Right-breast mammogram, medio-lateral oblique. 37 y/o patient.
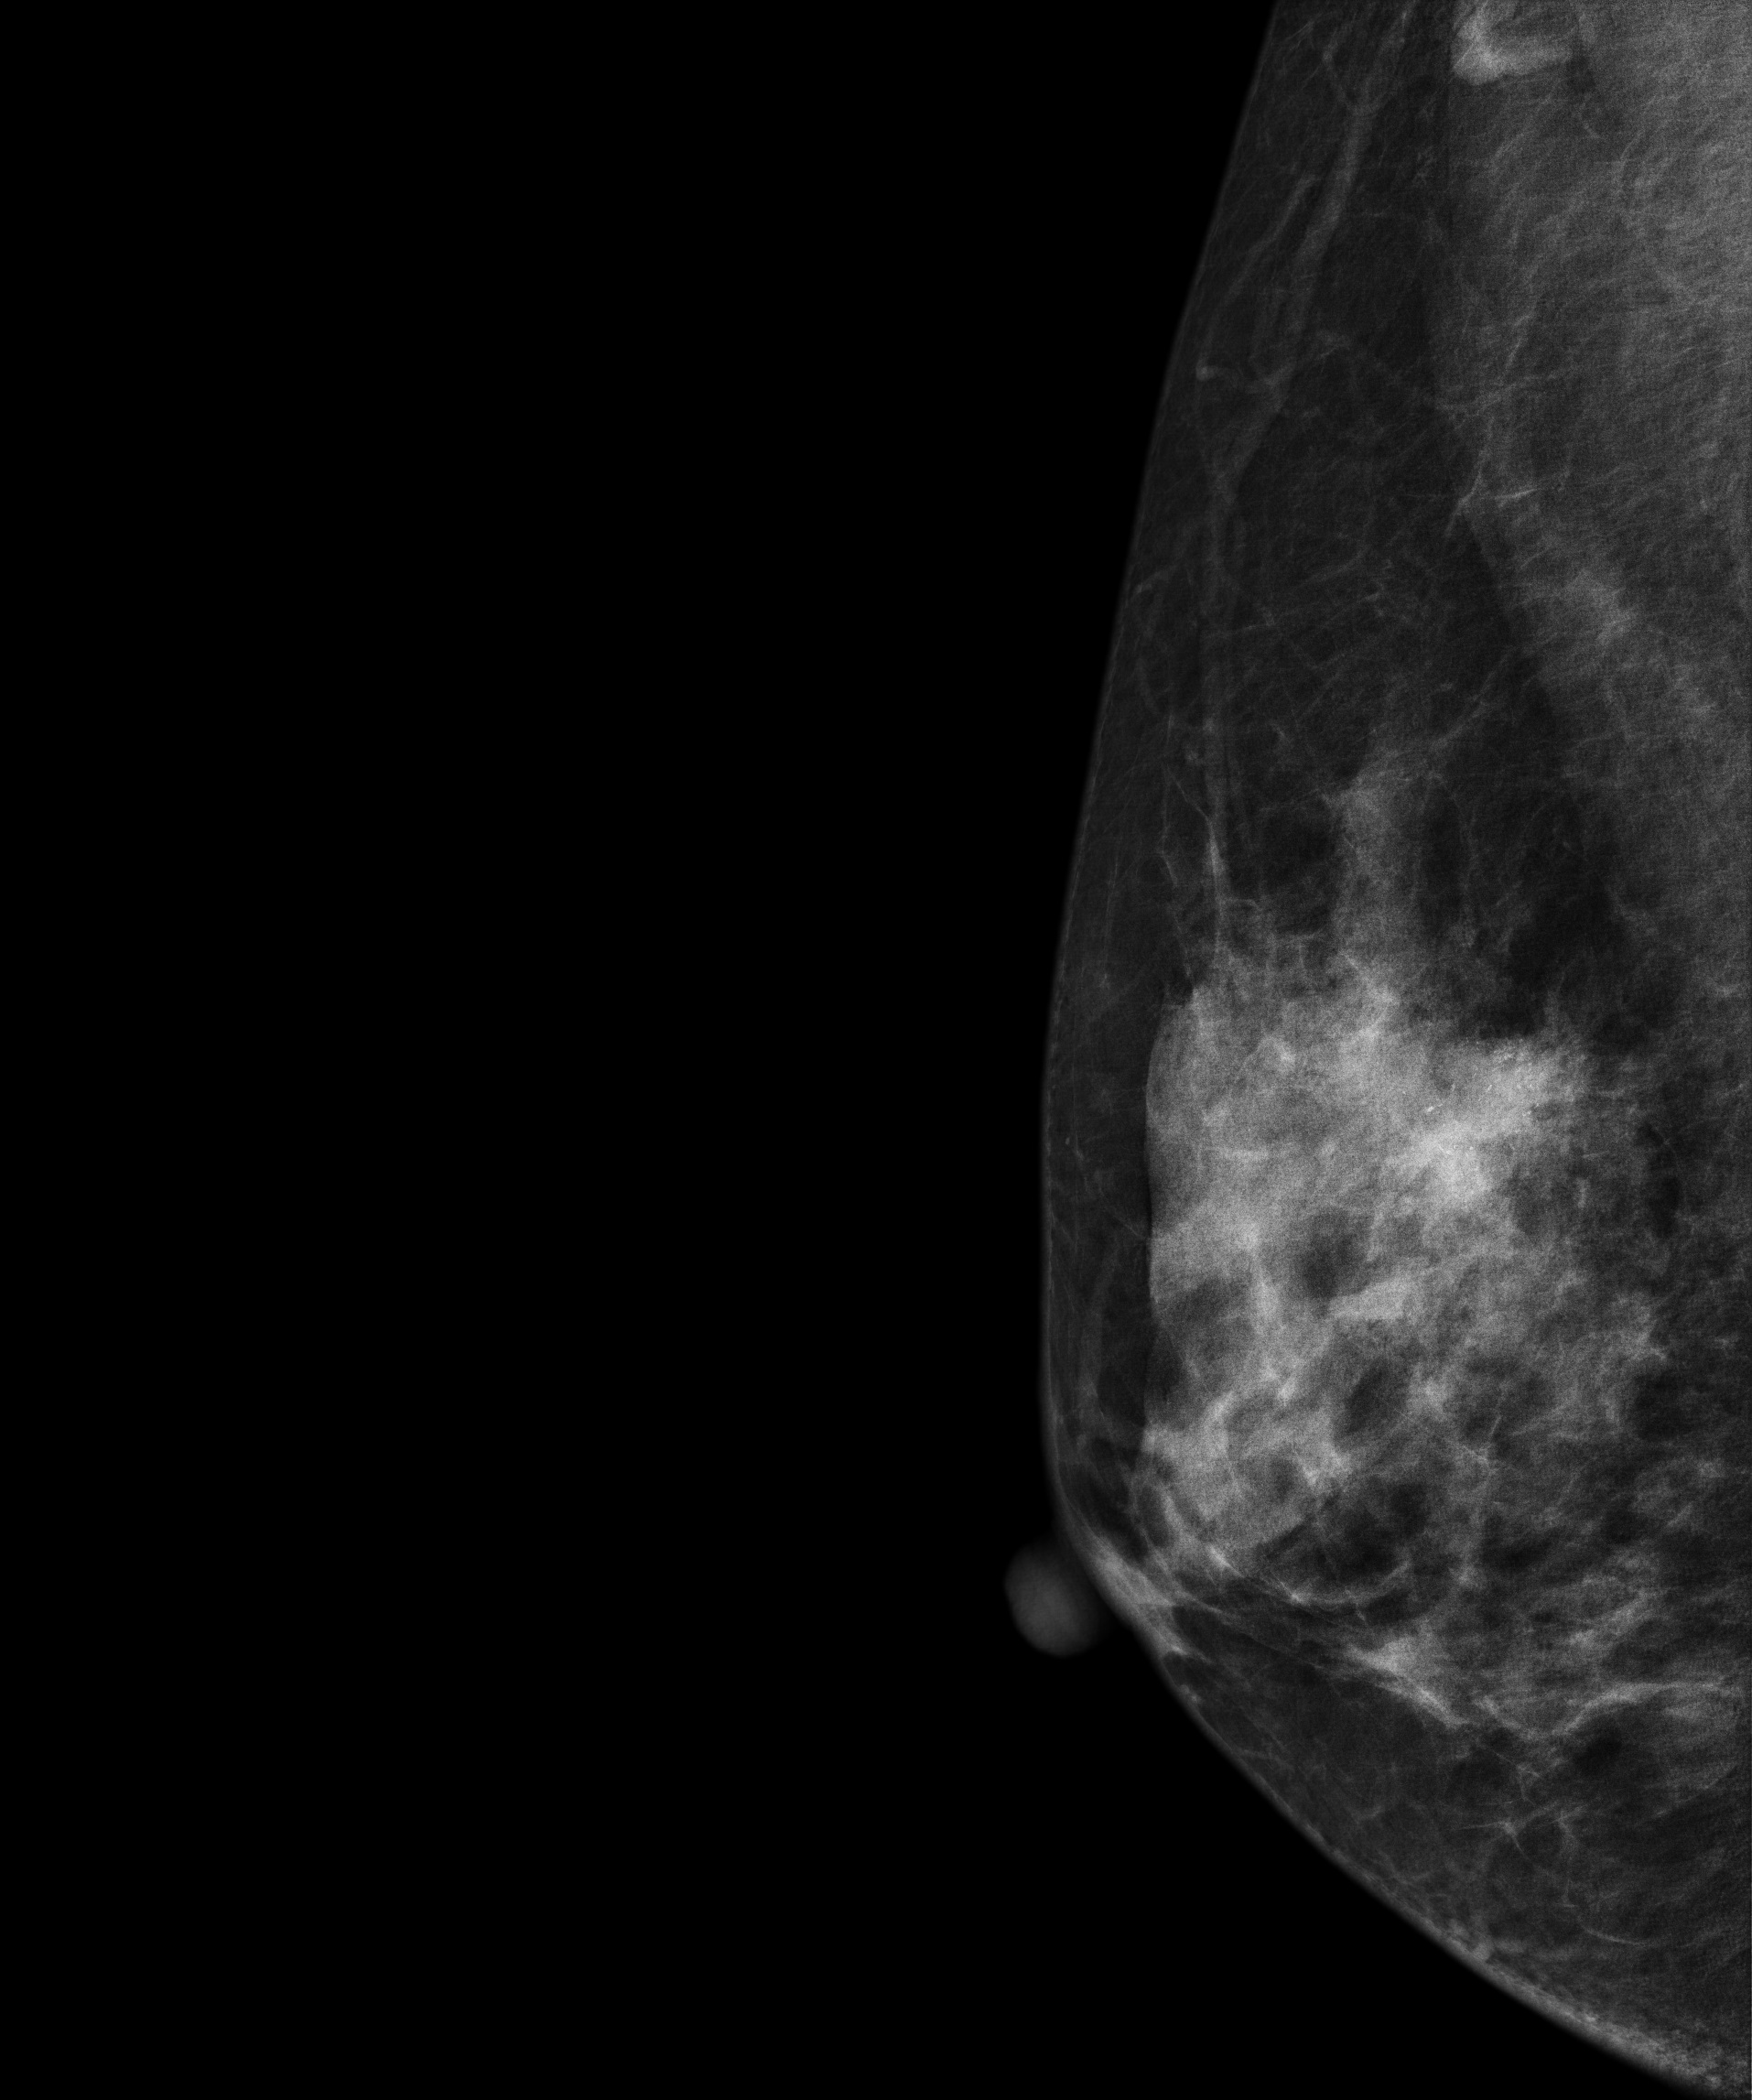
This breast has a mass and calcifications, biopsy-confirmed malignant. Molecular subtype: luminal B.